Digital mammography. Right breast, MLO projection. 62-year-old patient.
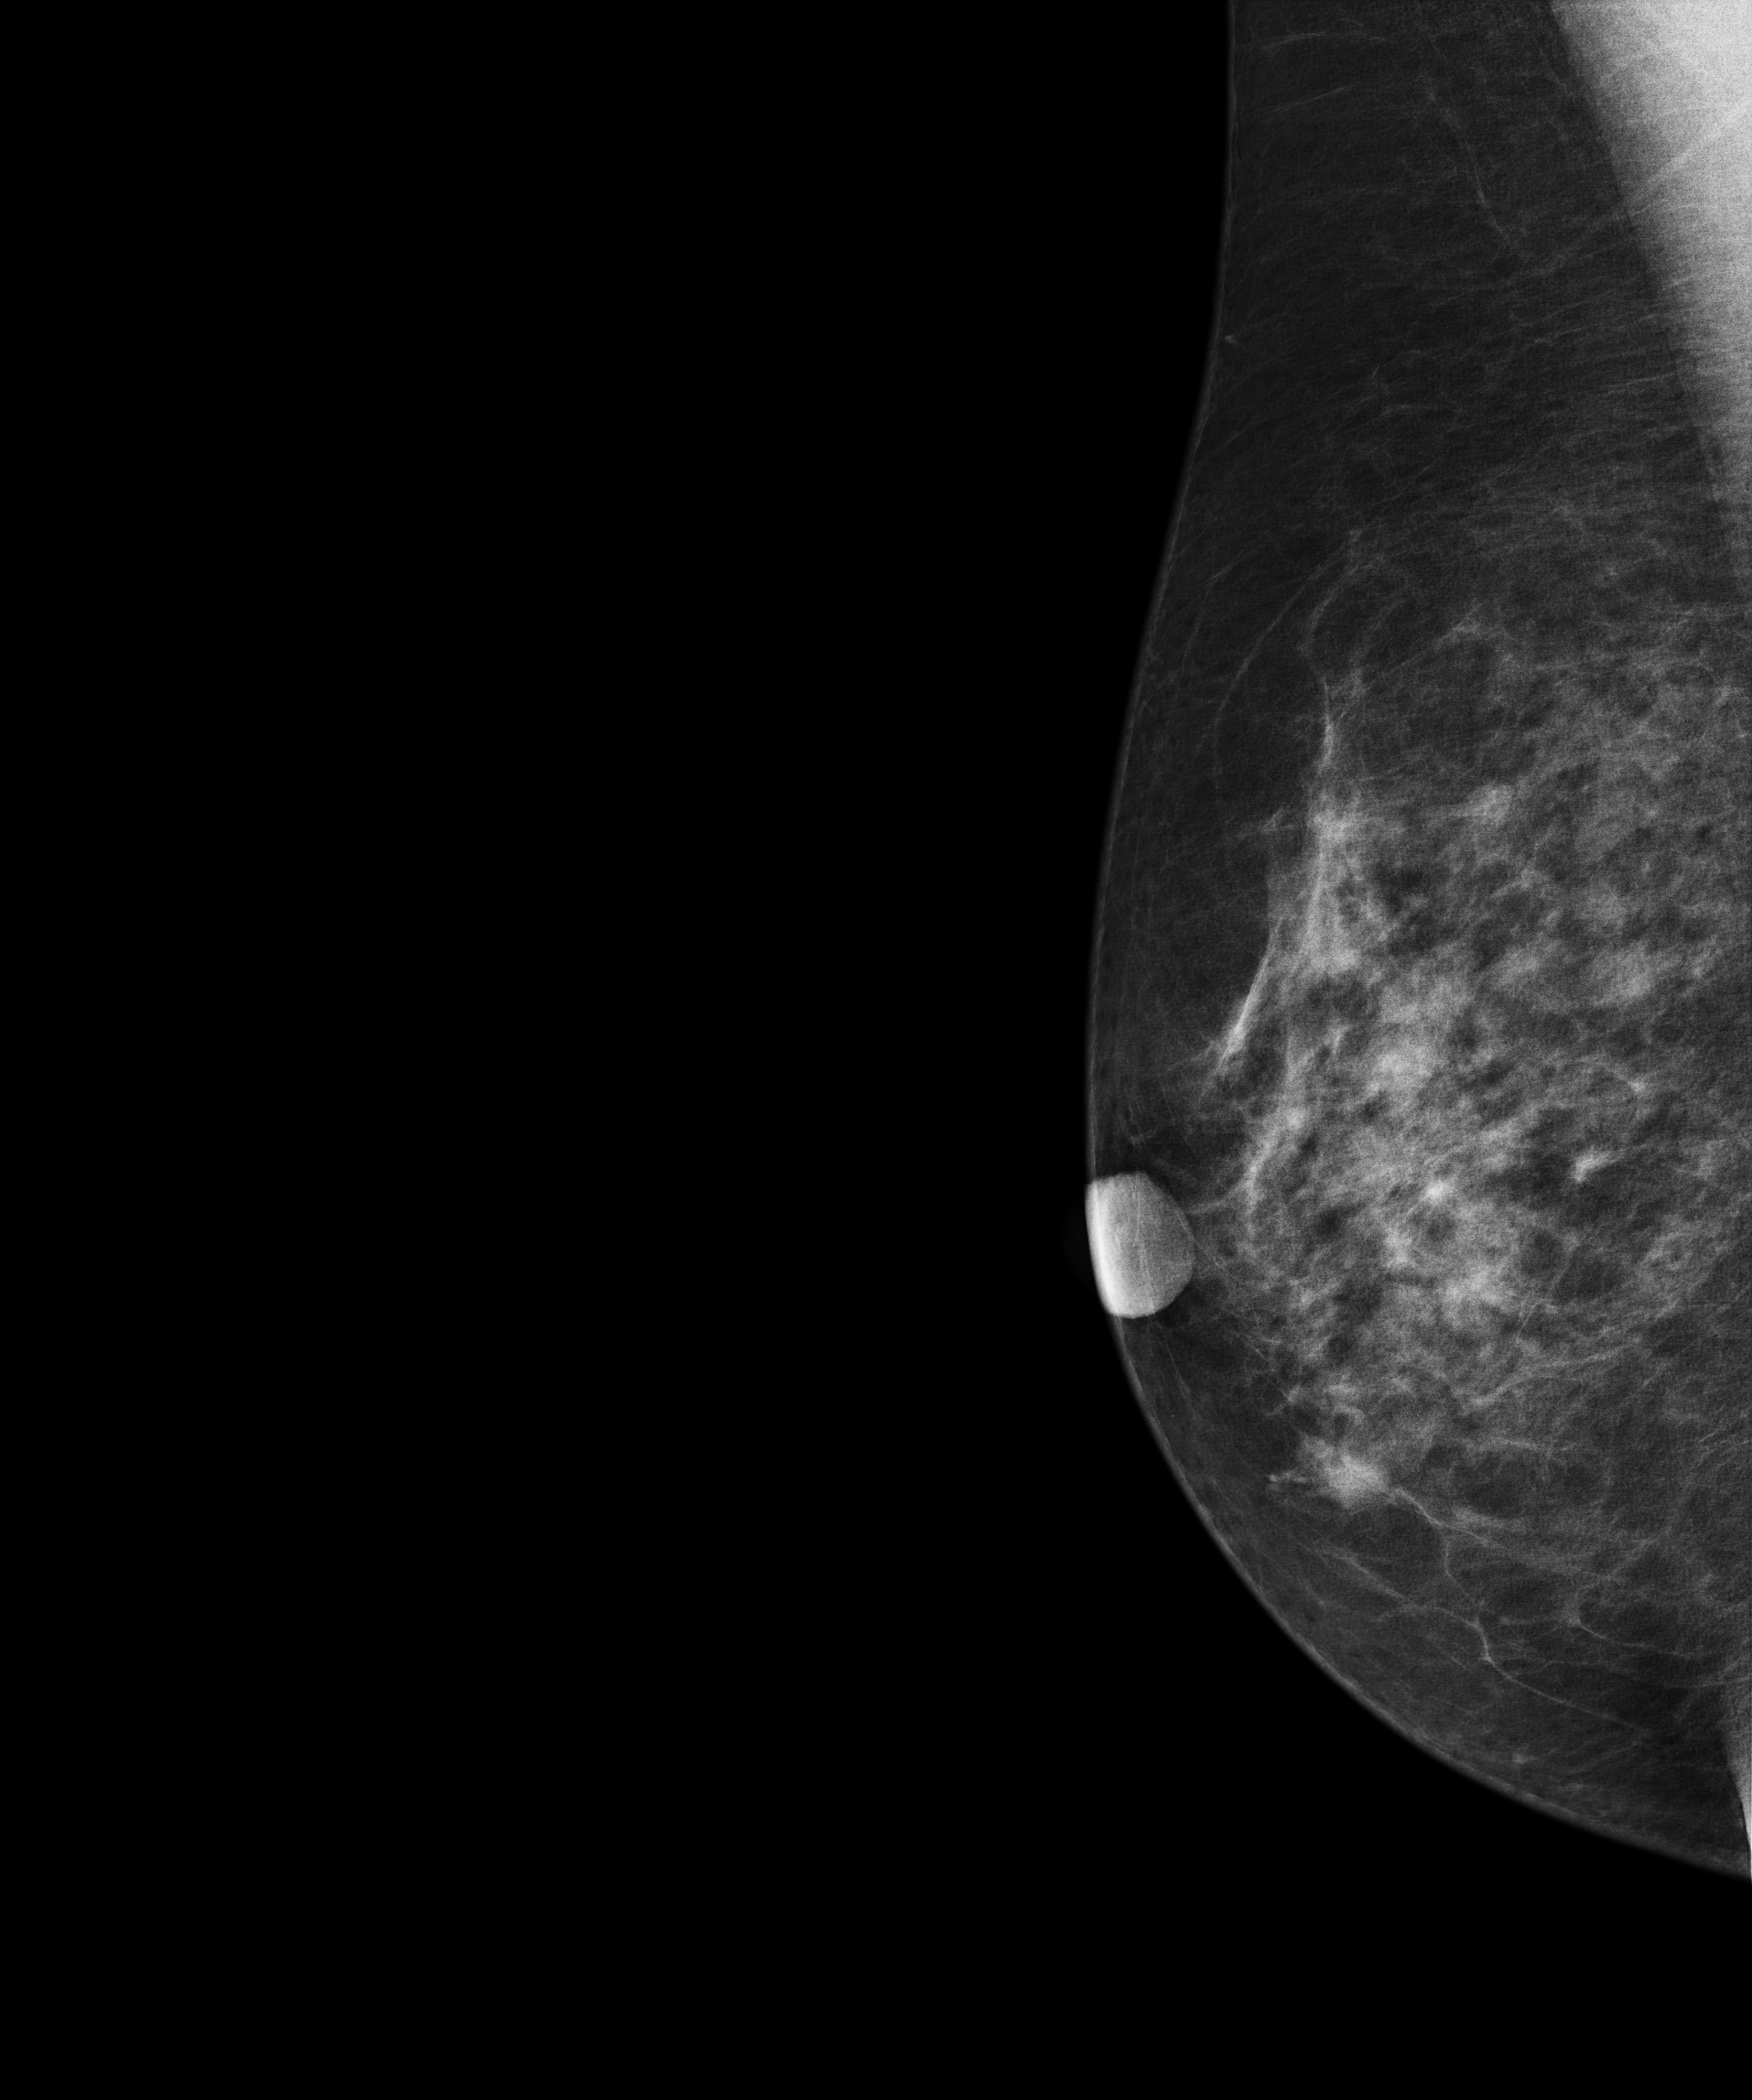
Contralateral breast — no documented abnormality on this side.